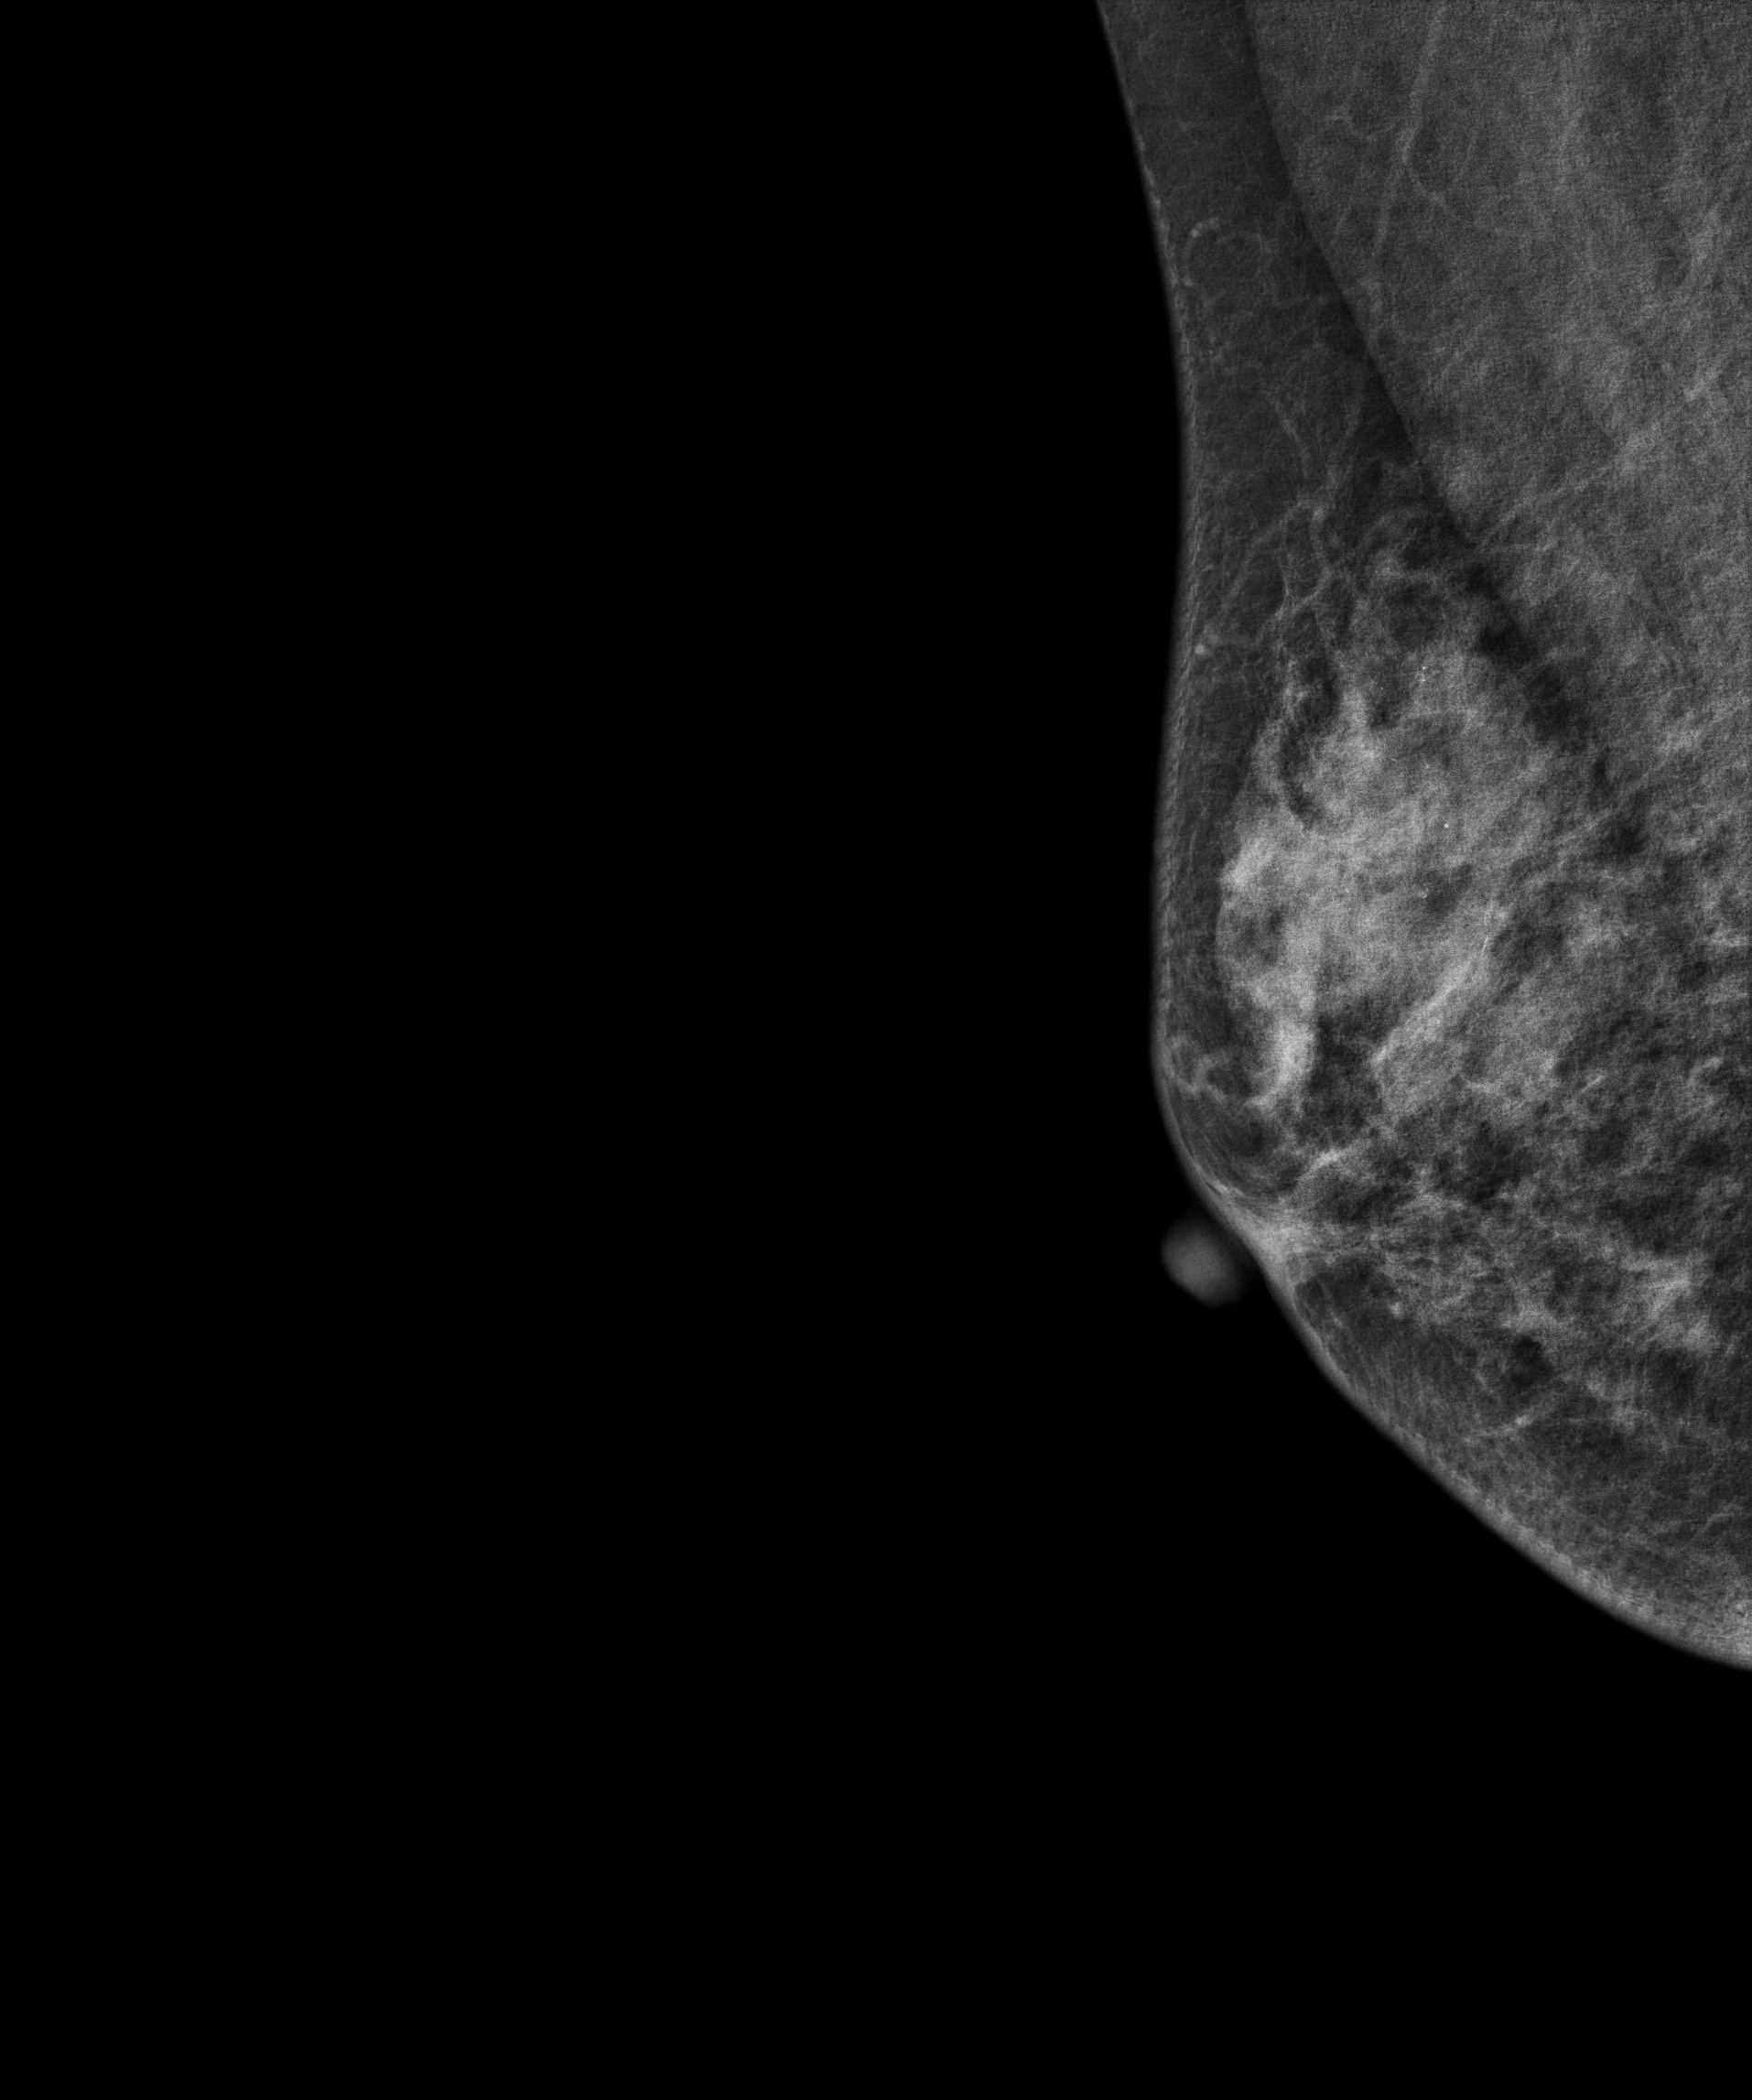
Right-breast mammogram, MLO. 78 y/o patient.
Contralateral breast — no documented abnormality on this side.